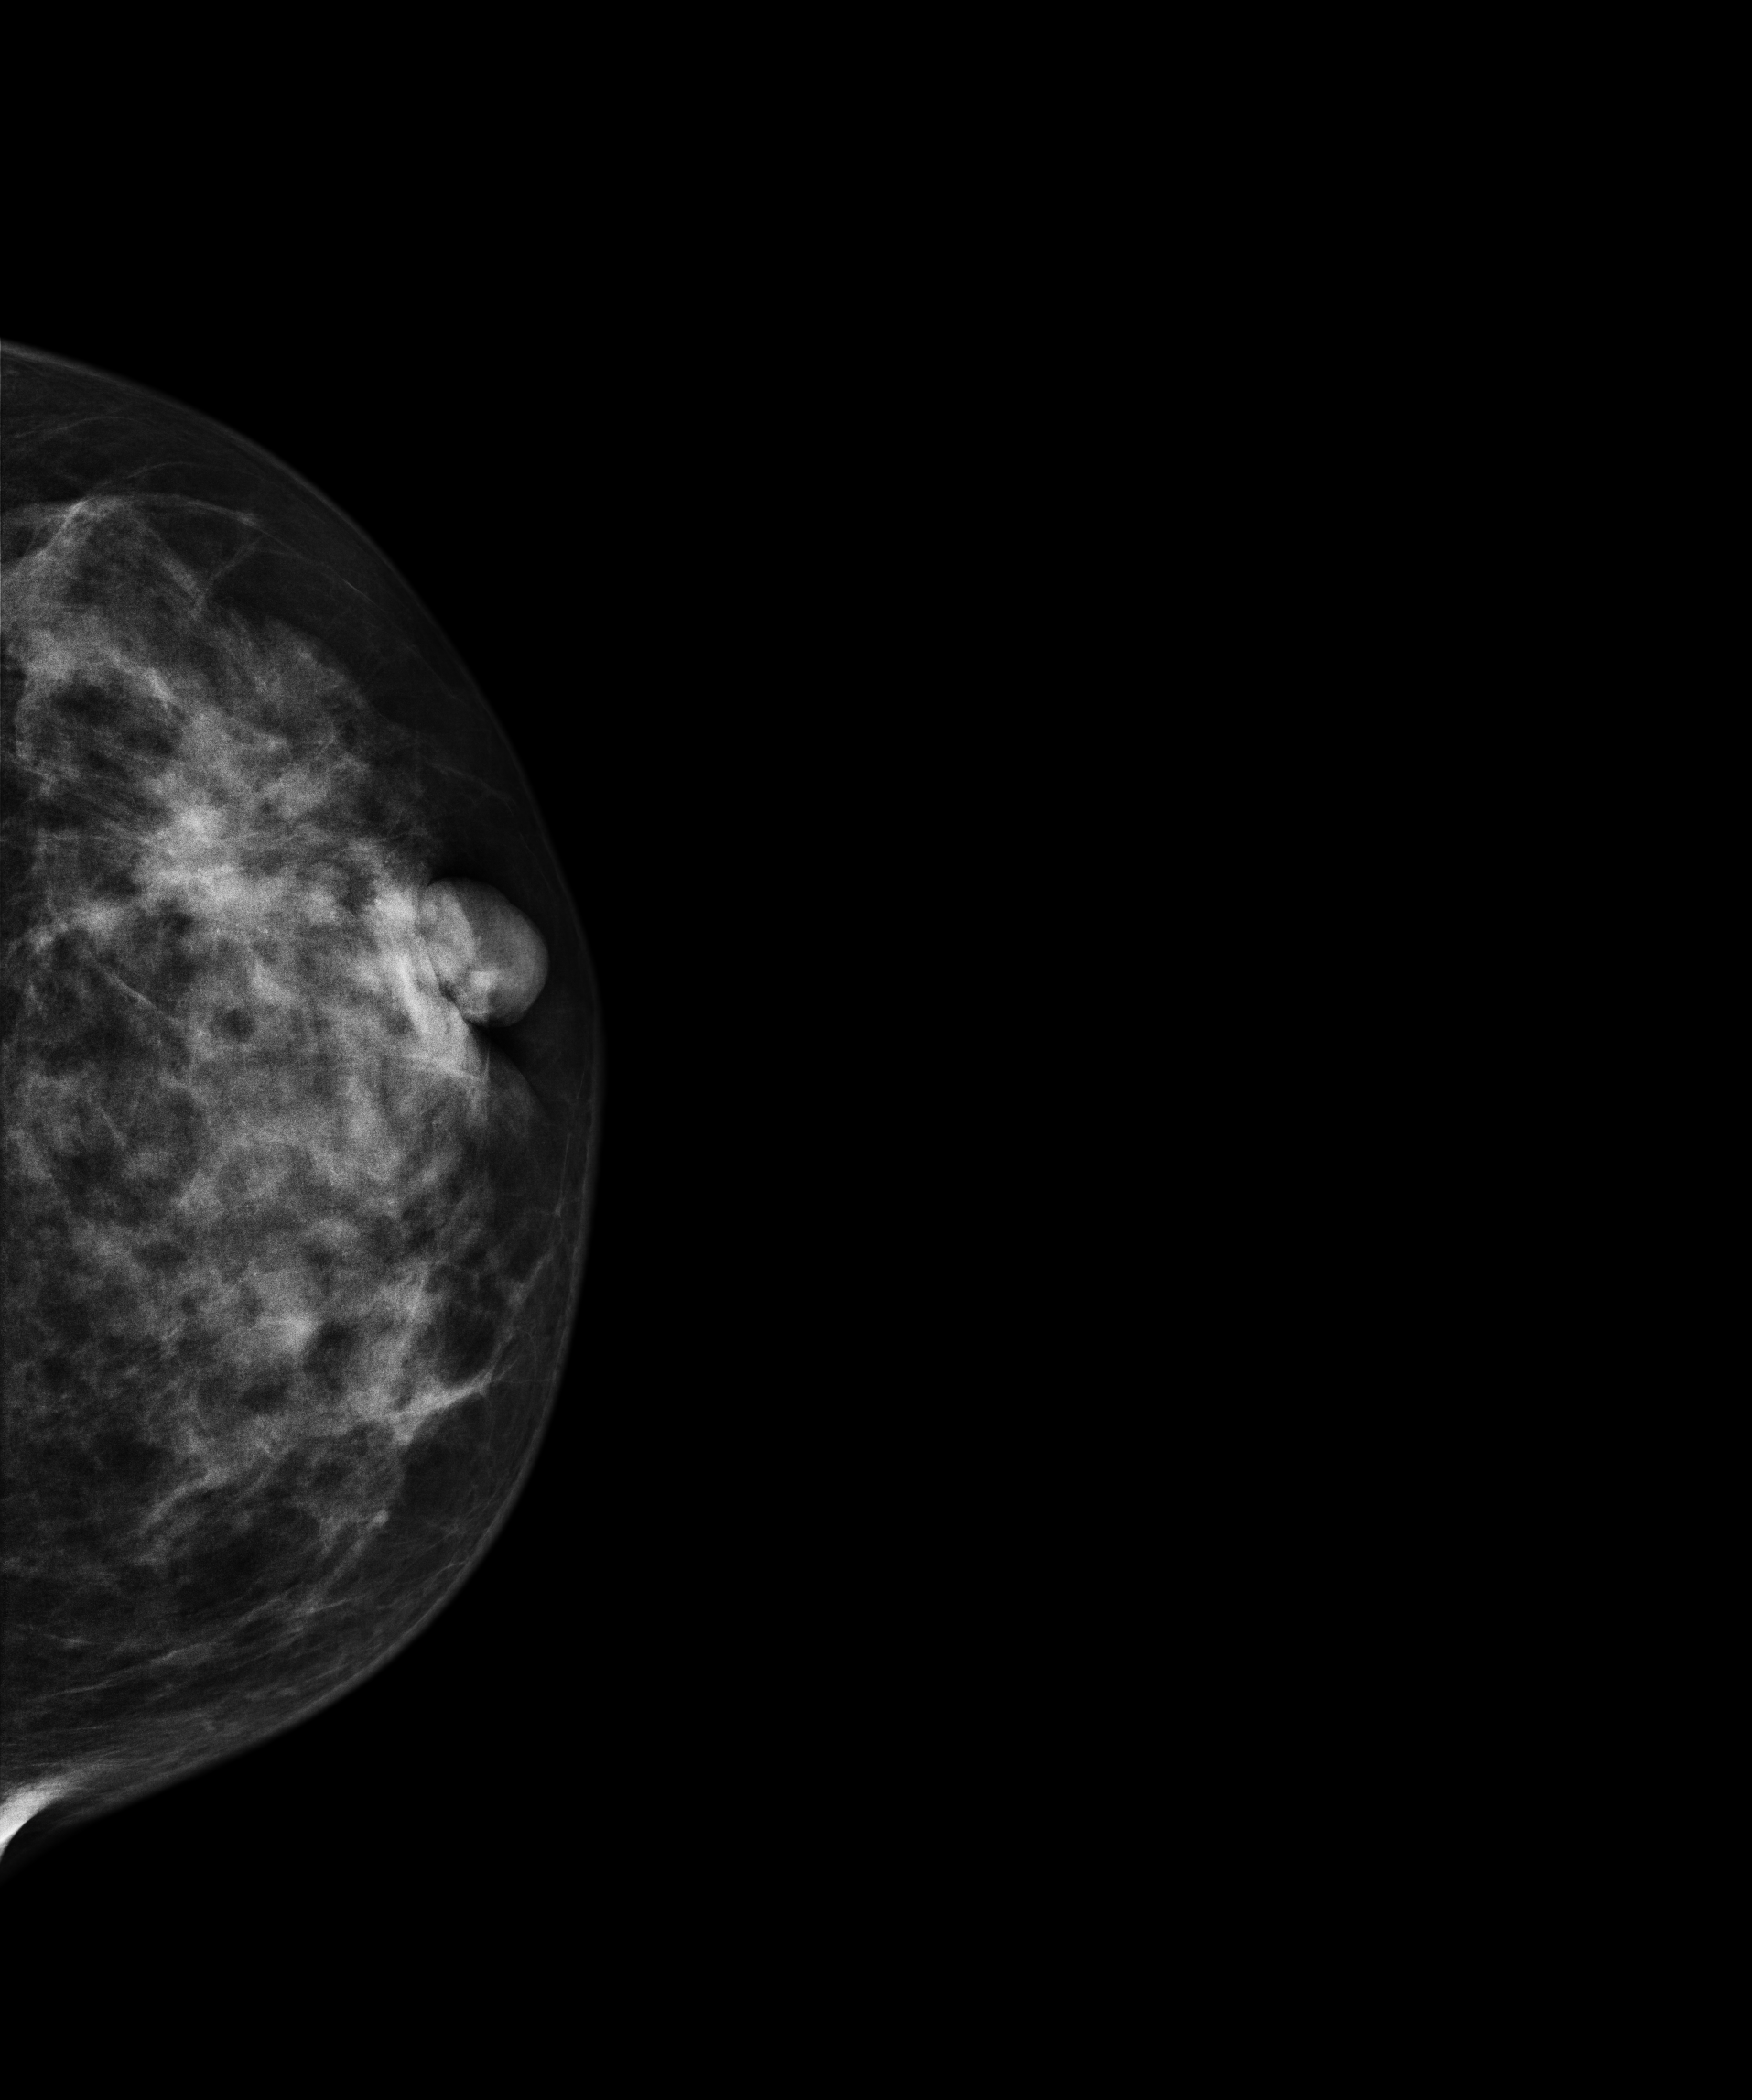
Mammogram — left CC. 51 y/o patient.
This breast has a mass and calcifications, histologically confirmed malignant.